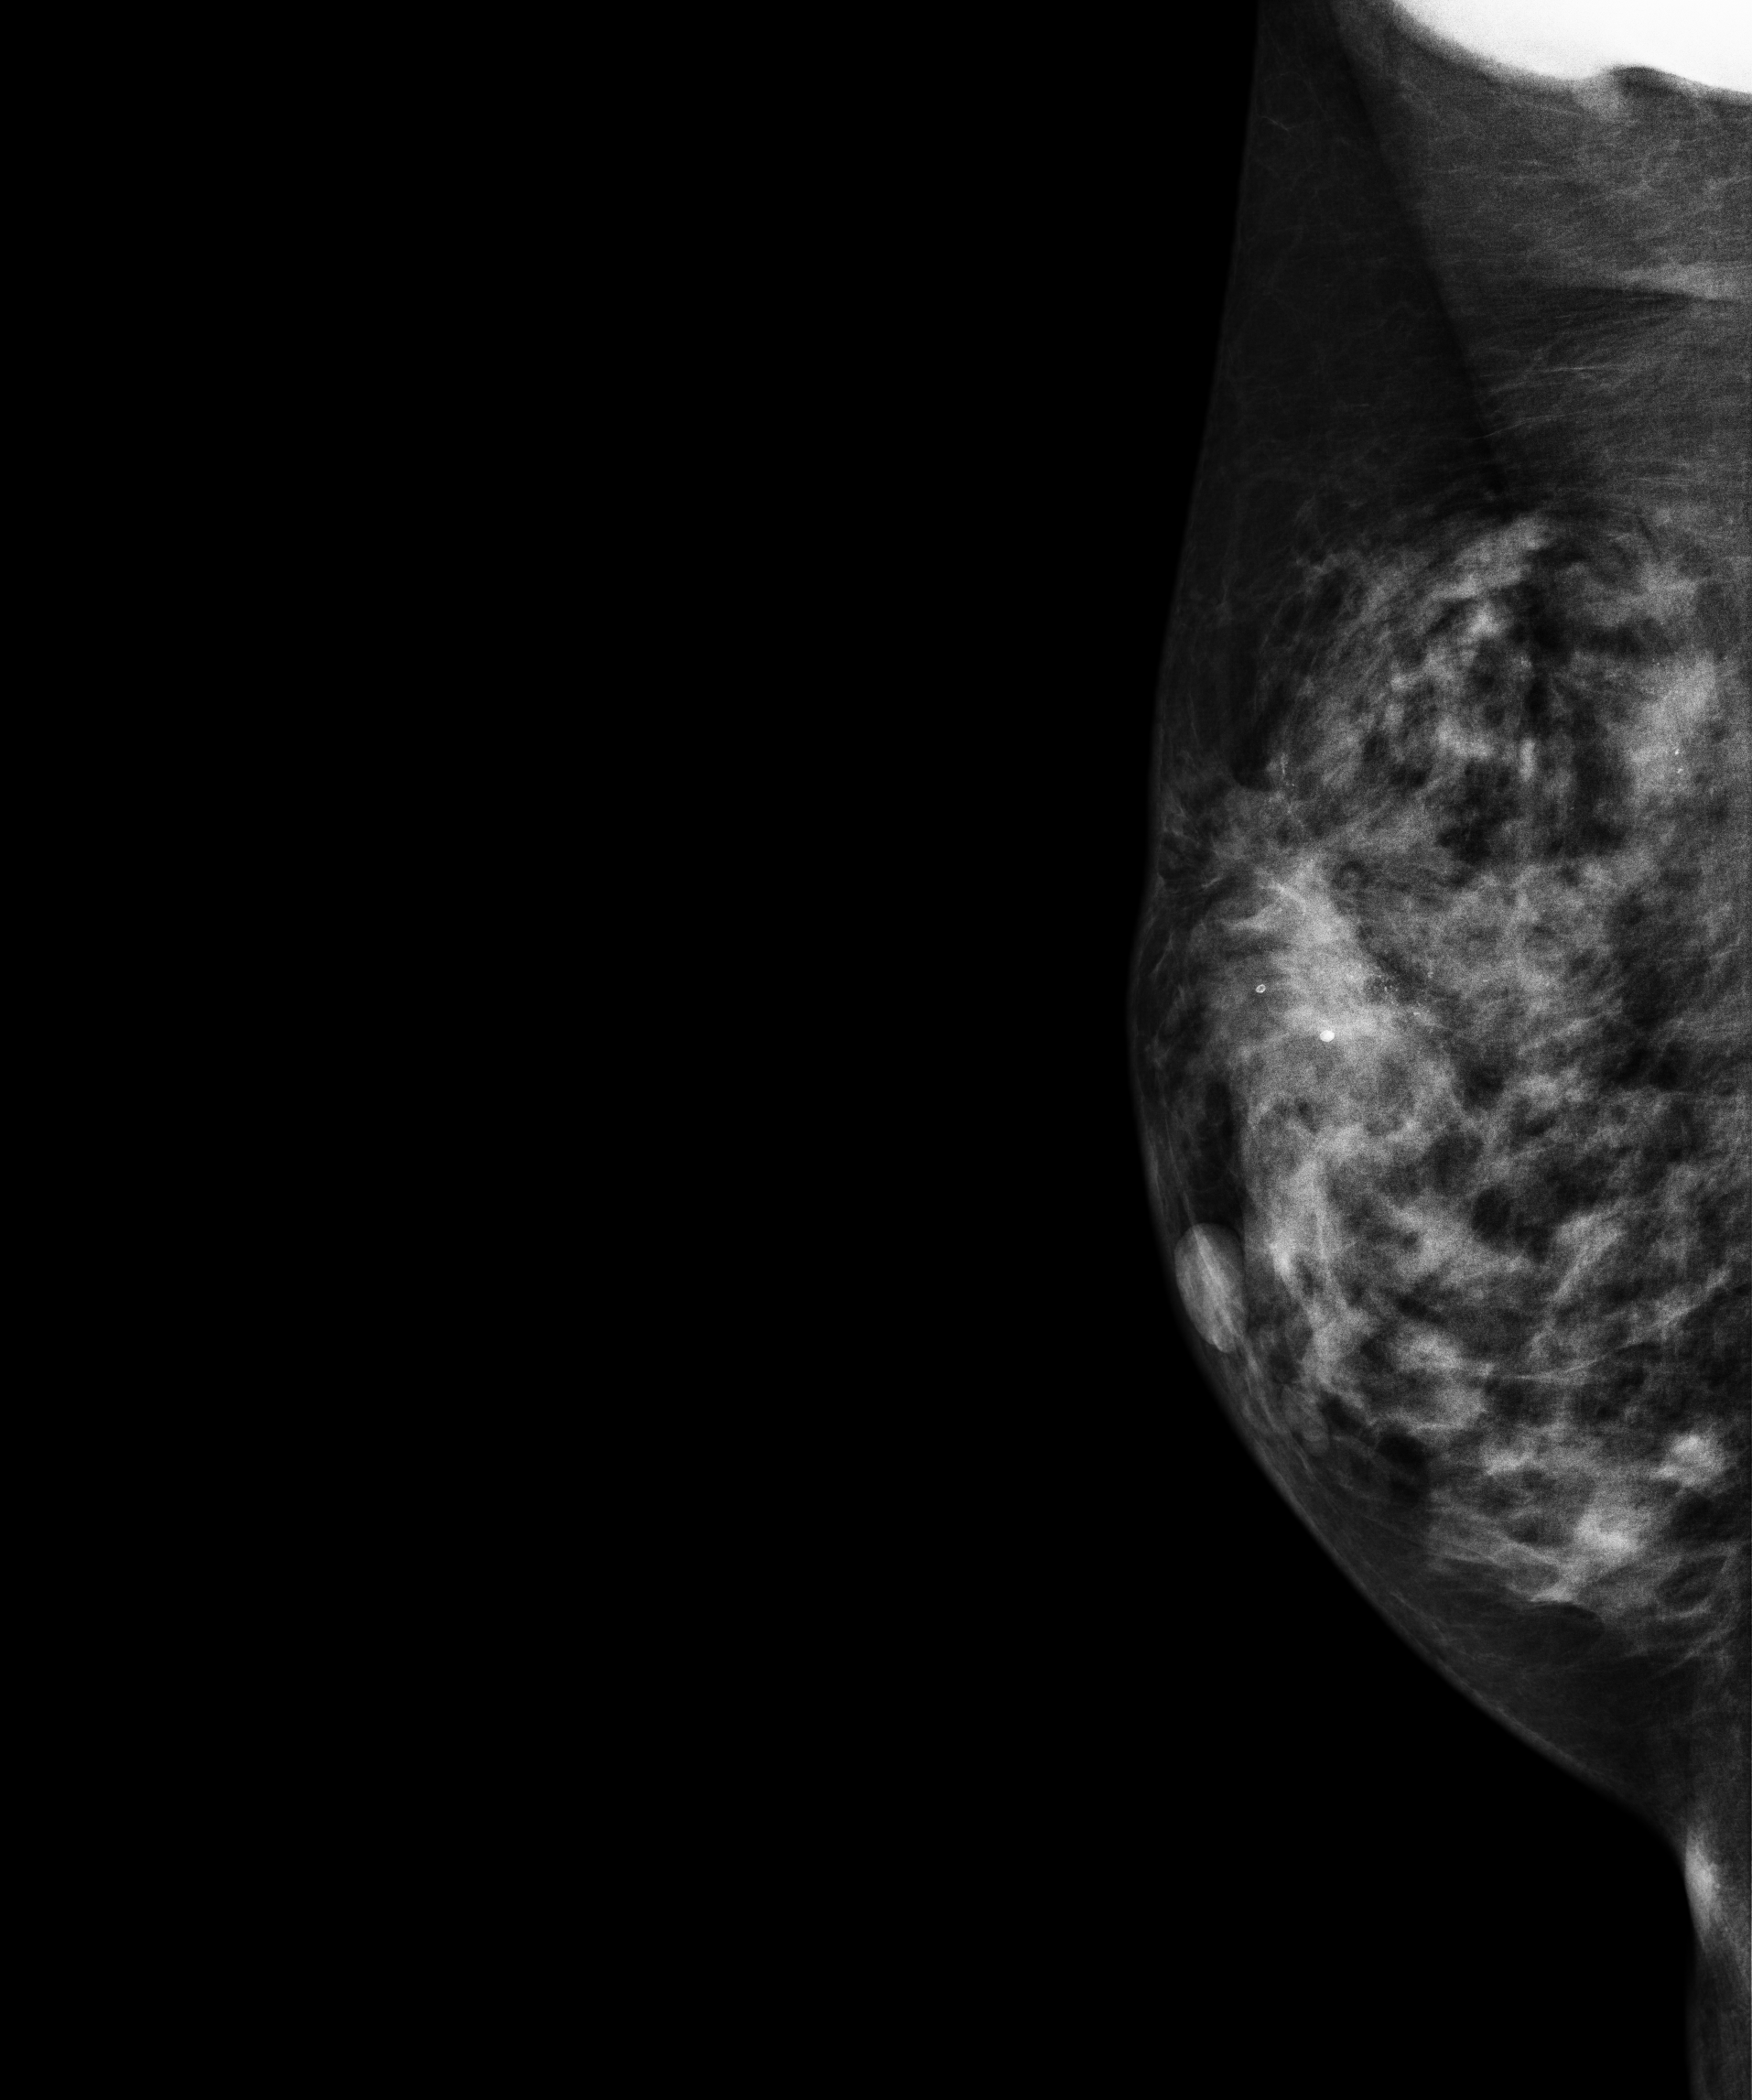
Mammogram — right MLO. Patient age 47.
This breast has a mass and calcifications, histologically confirmed malignant. Molecular subtype: luminal B.